Digital mammography. Left breast, medio-lateral oblique projection. Patient age 30.
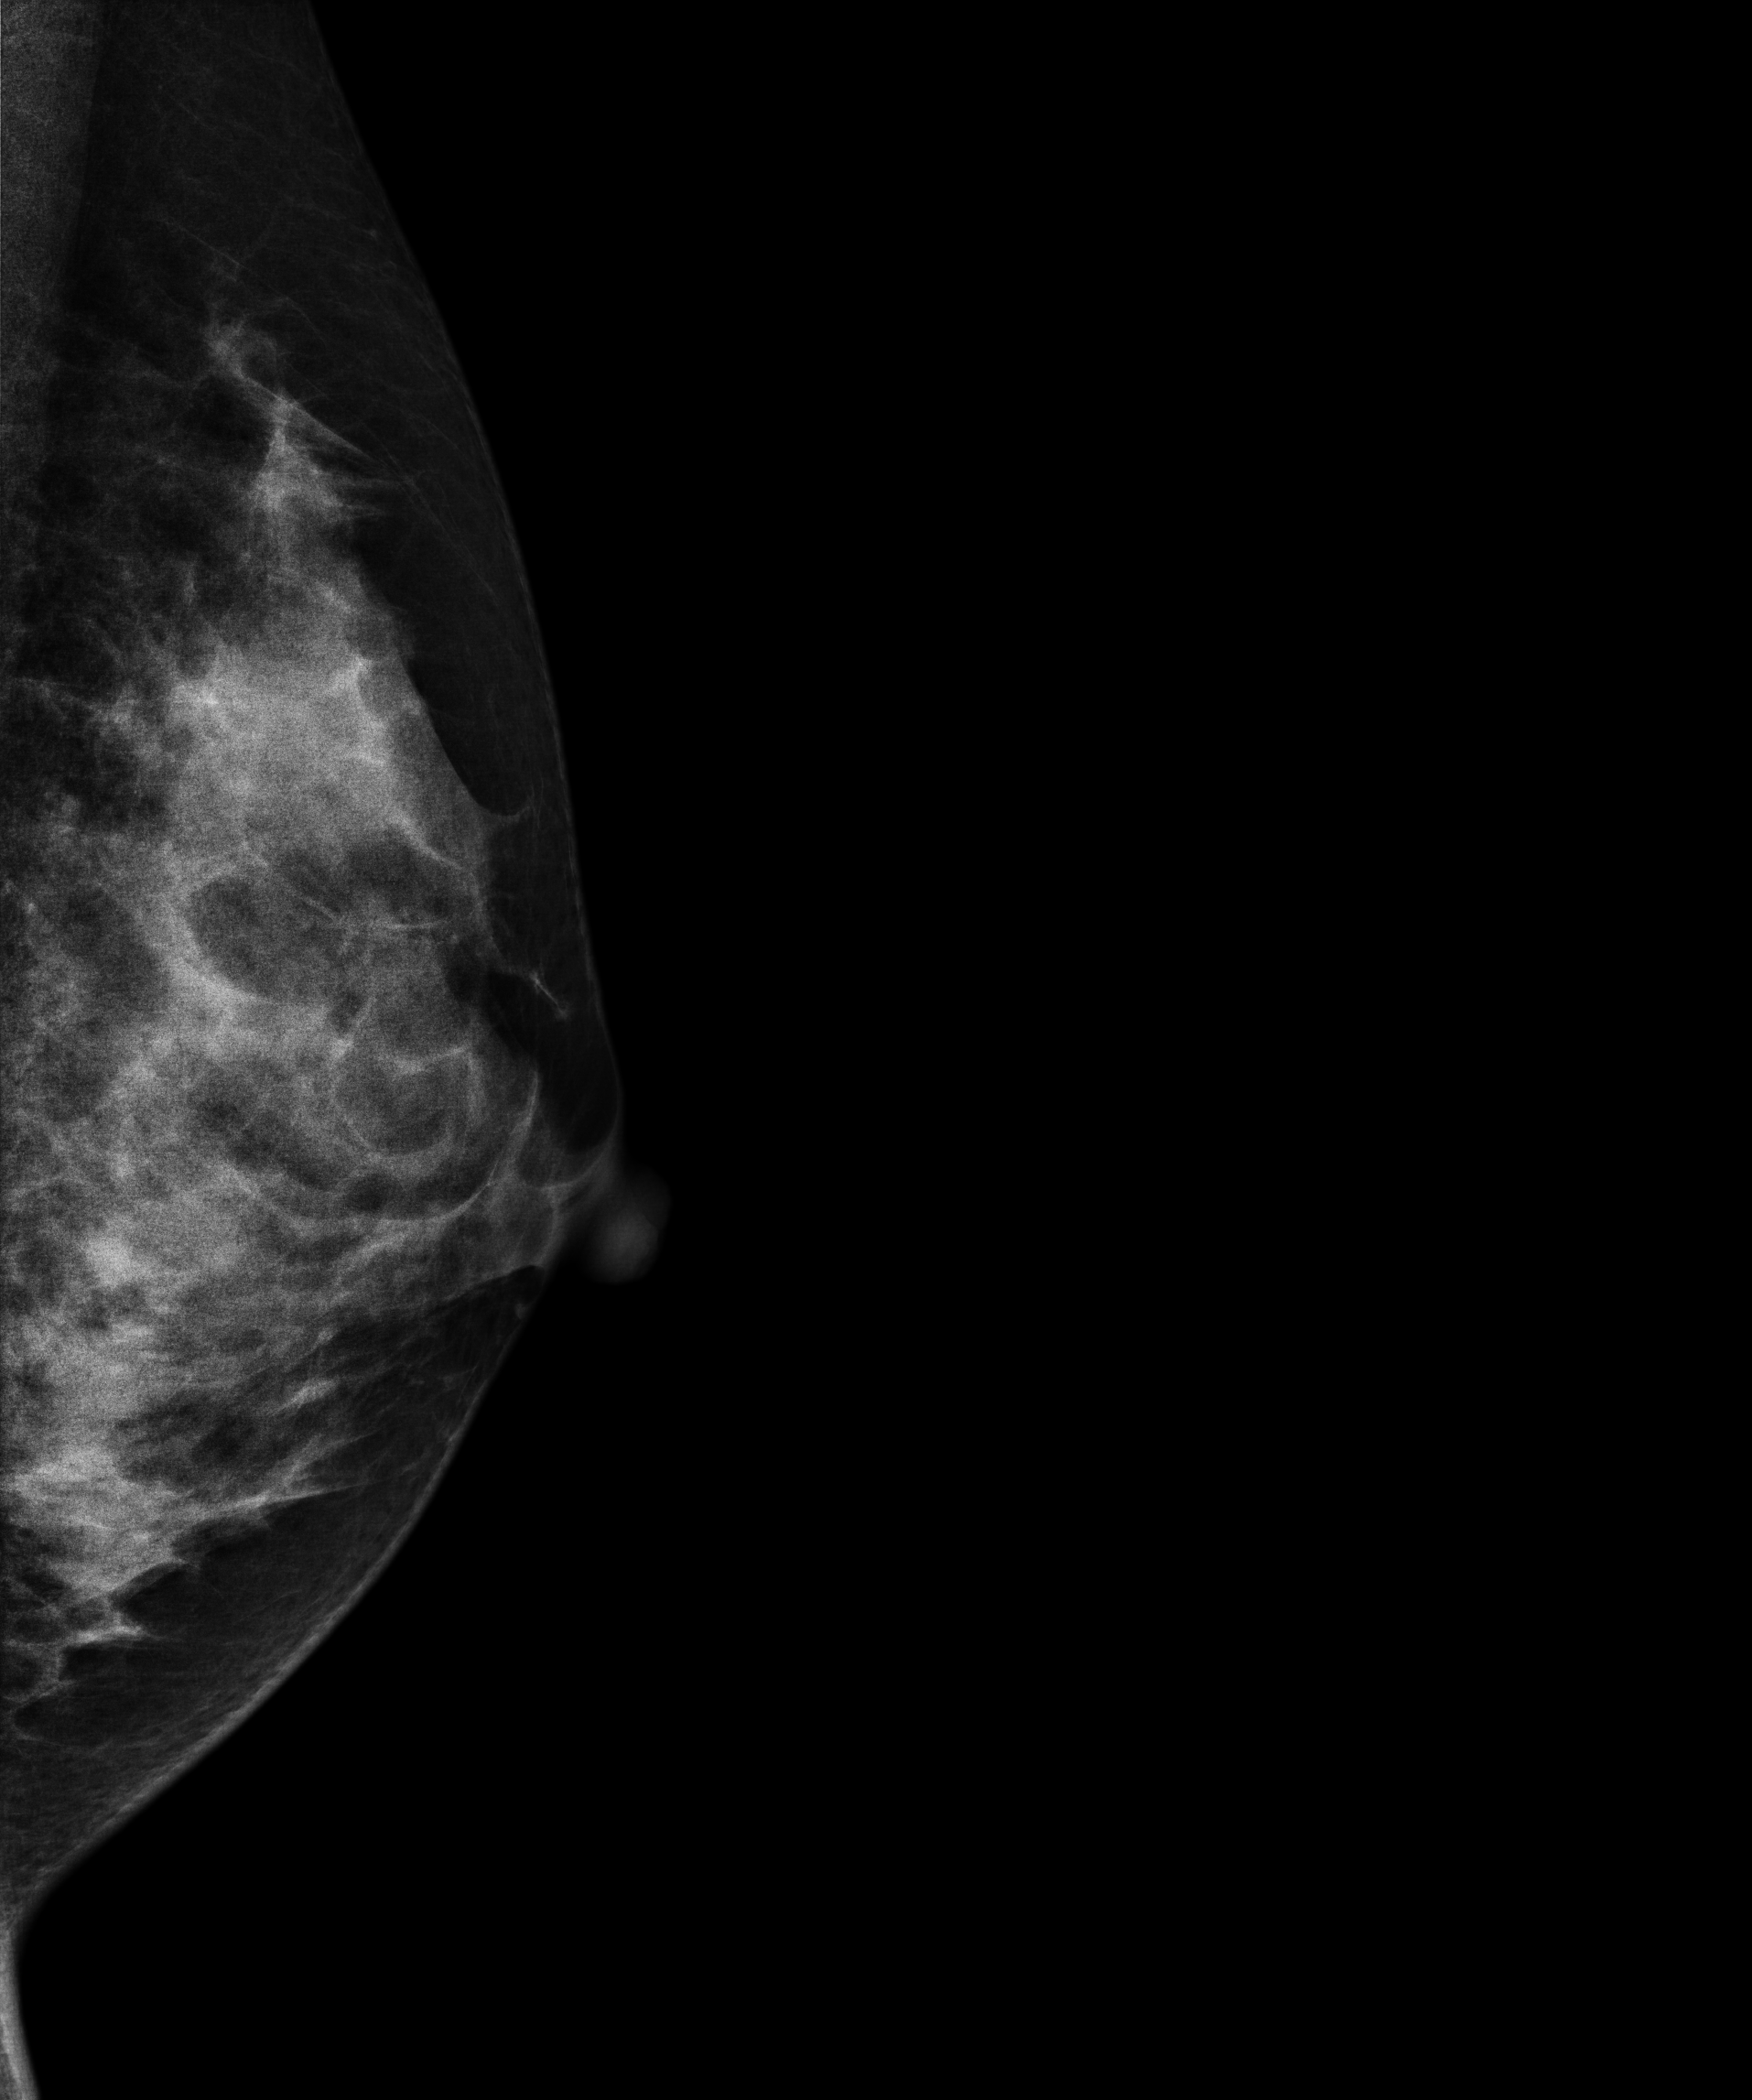
Contralateral breast — no documented abnormality on this side.